Mammogram — left medio-lateral oblique. 46 y/o patient.
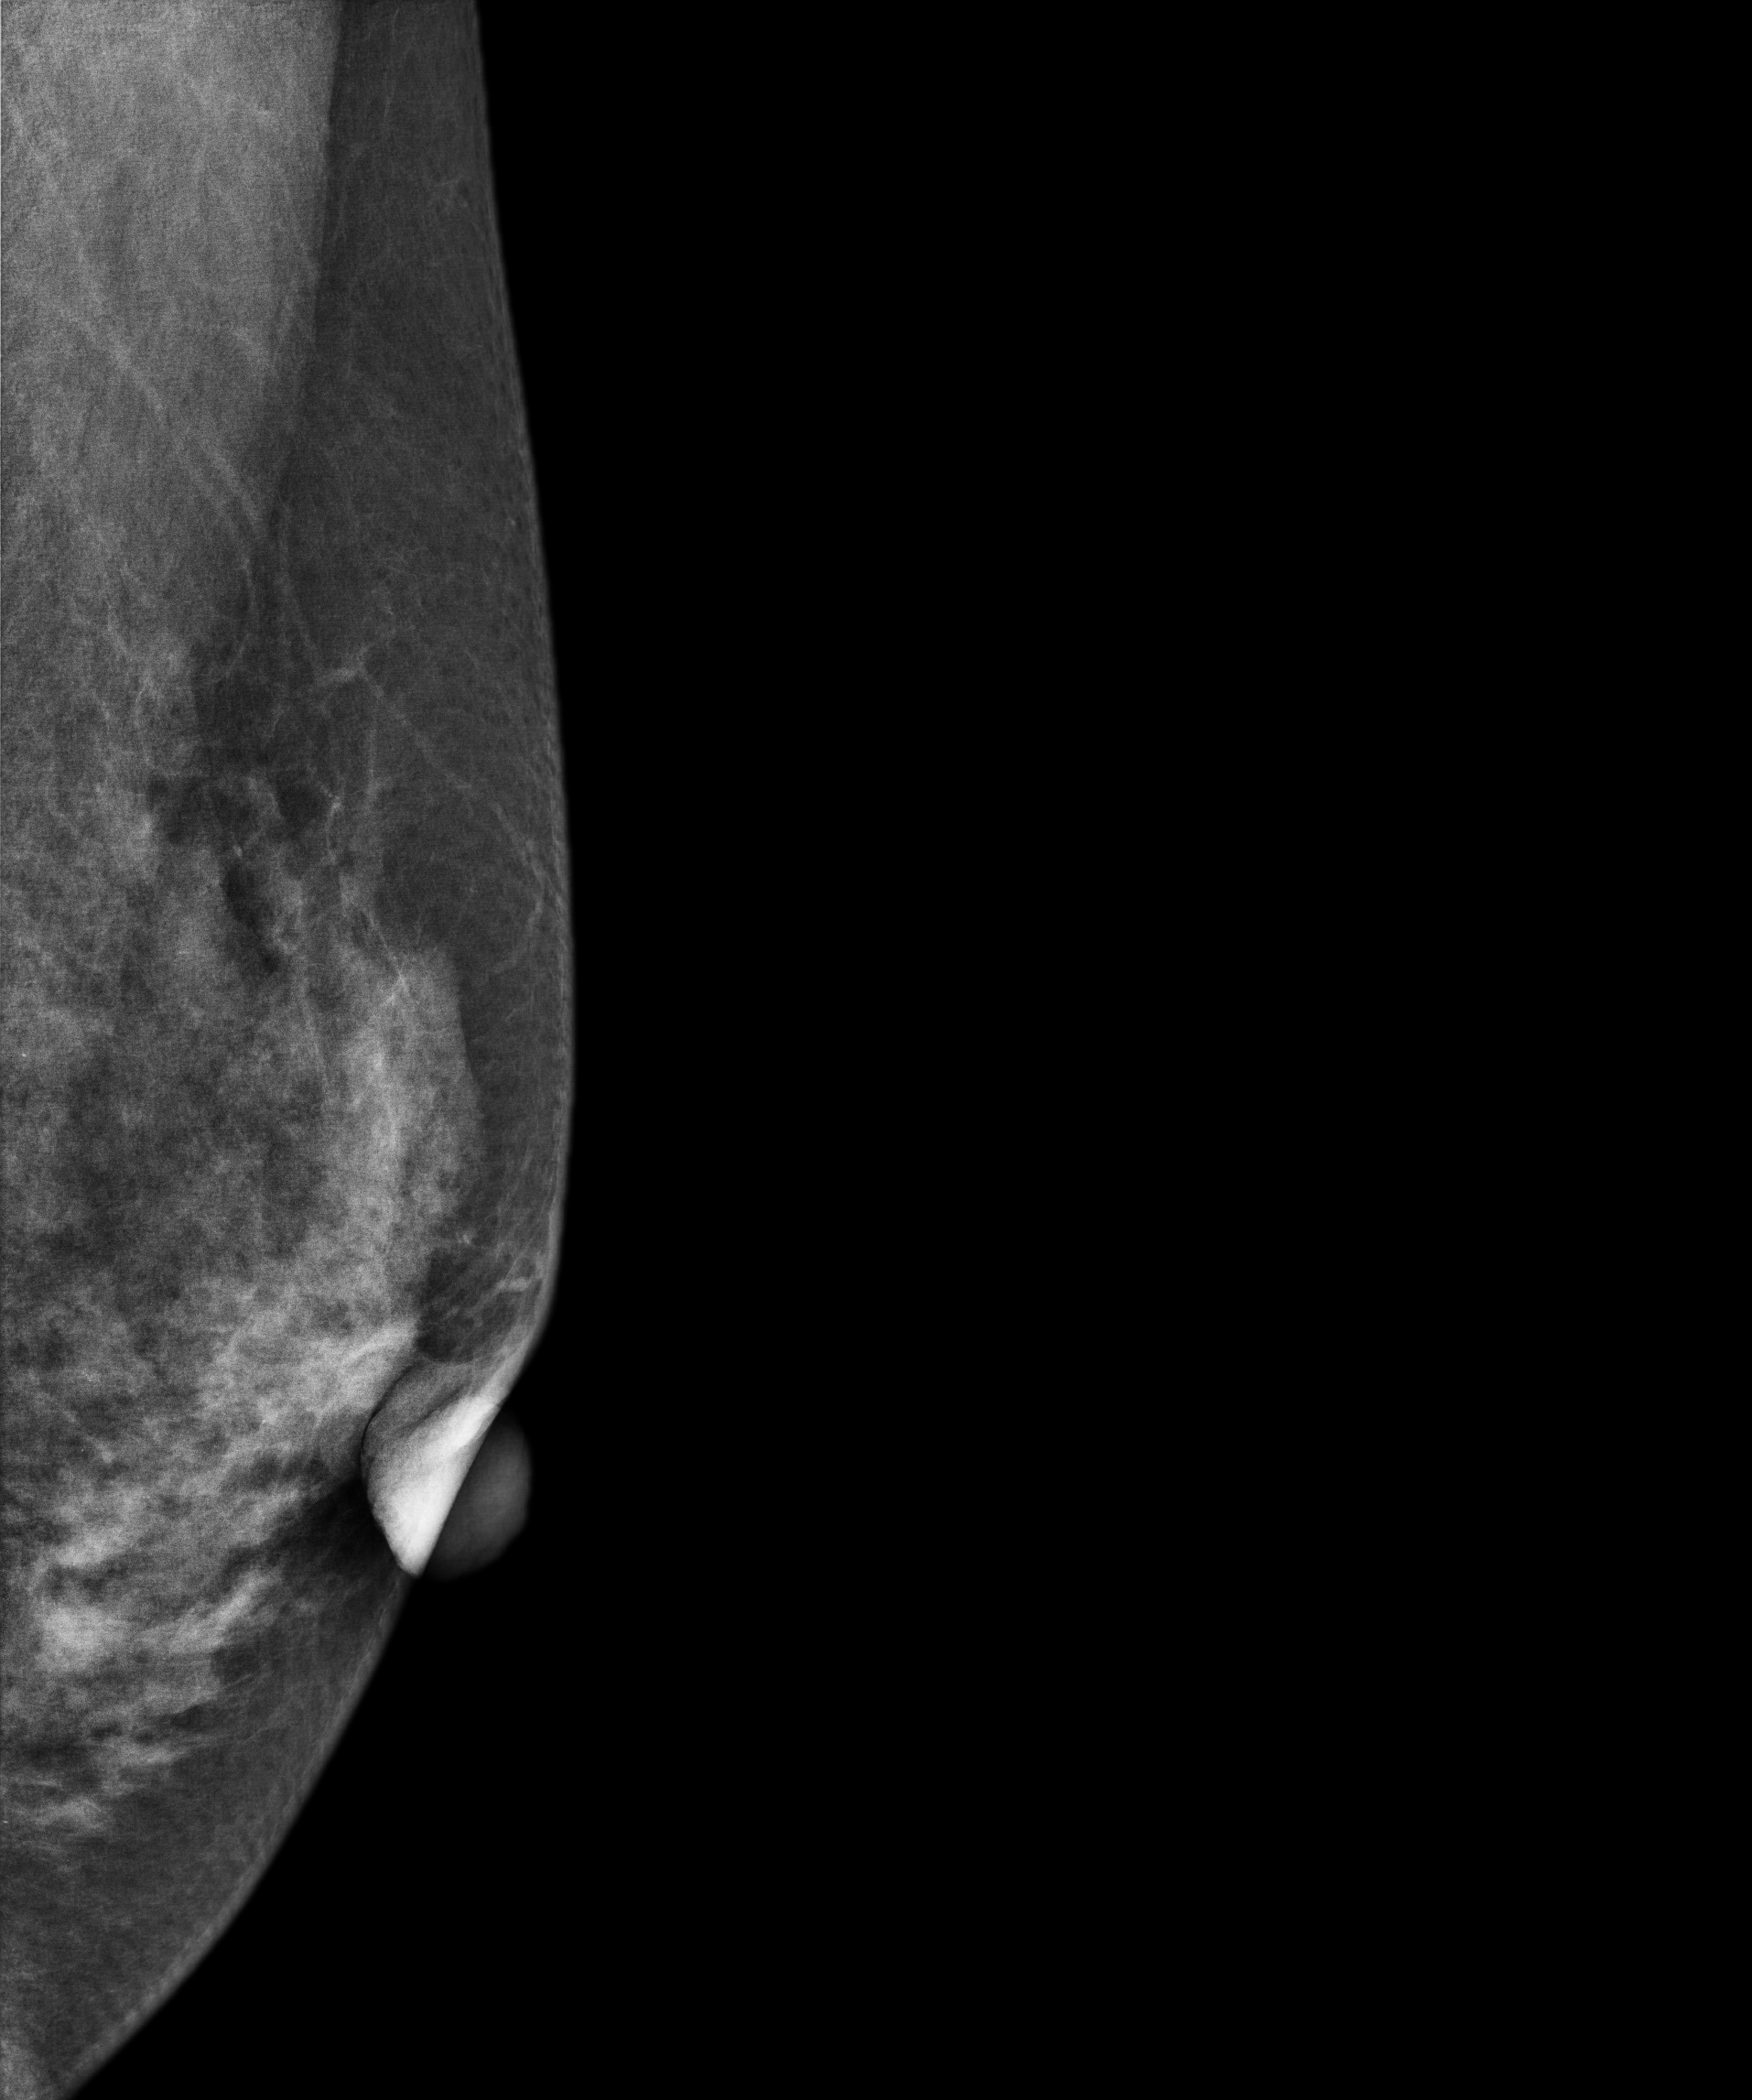
Contralateral breast — no documented abnormality on this side.